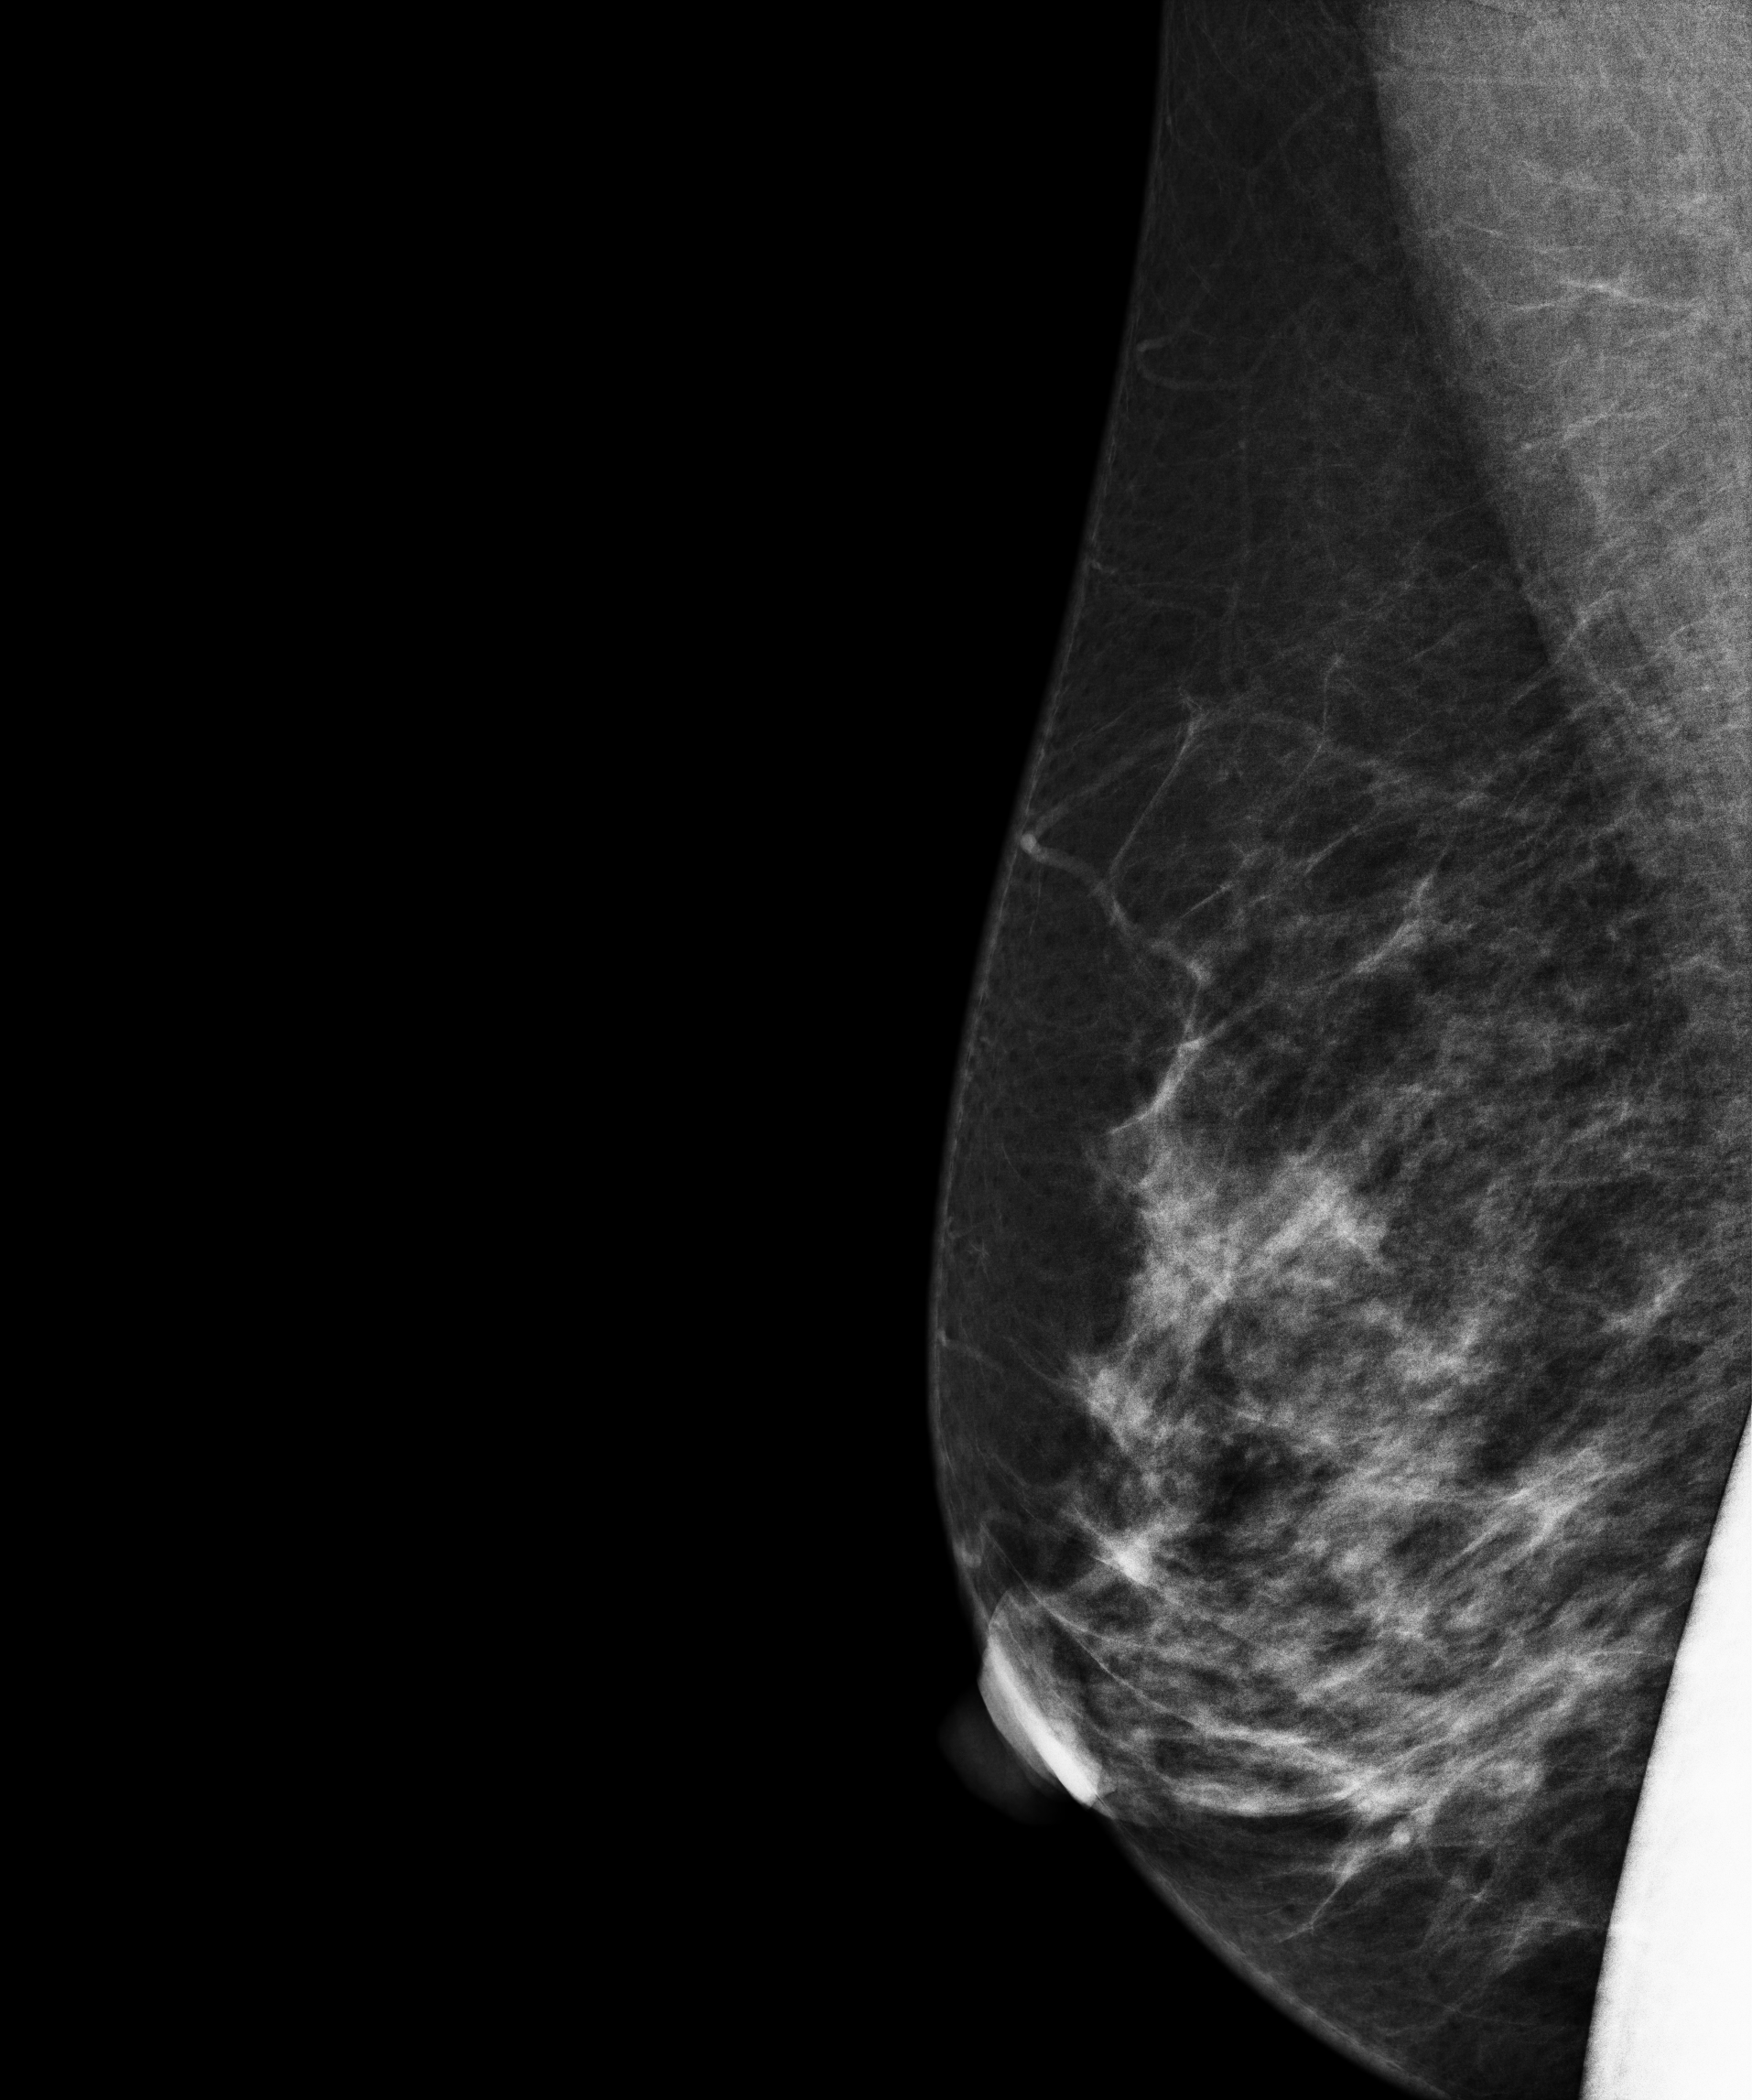
Mammogram — right MLO. 49 y/o patient.
Contralateral breast — no documented abnormality on this side.